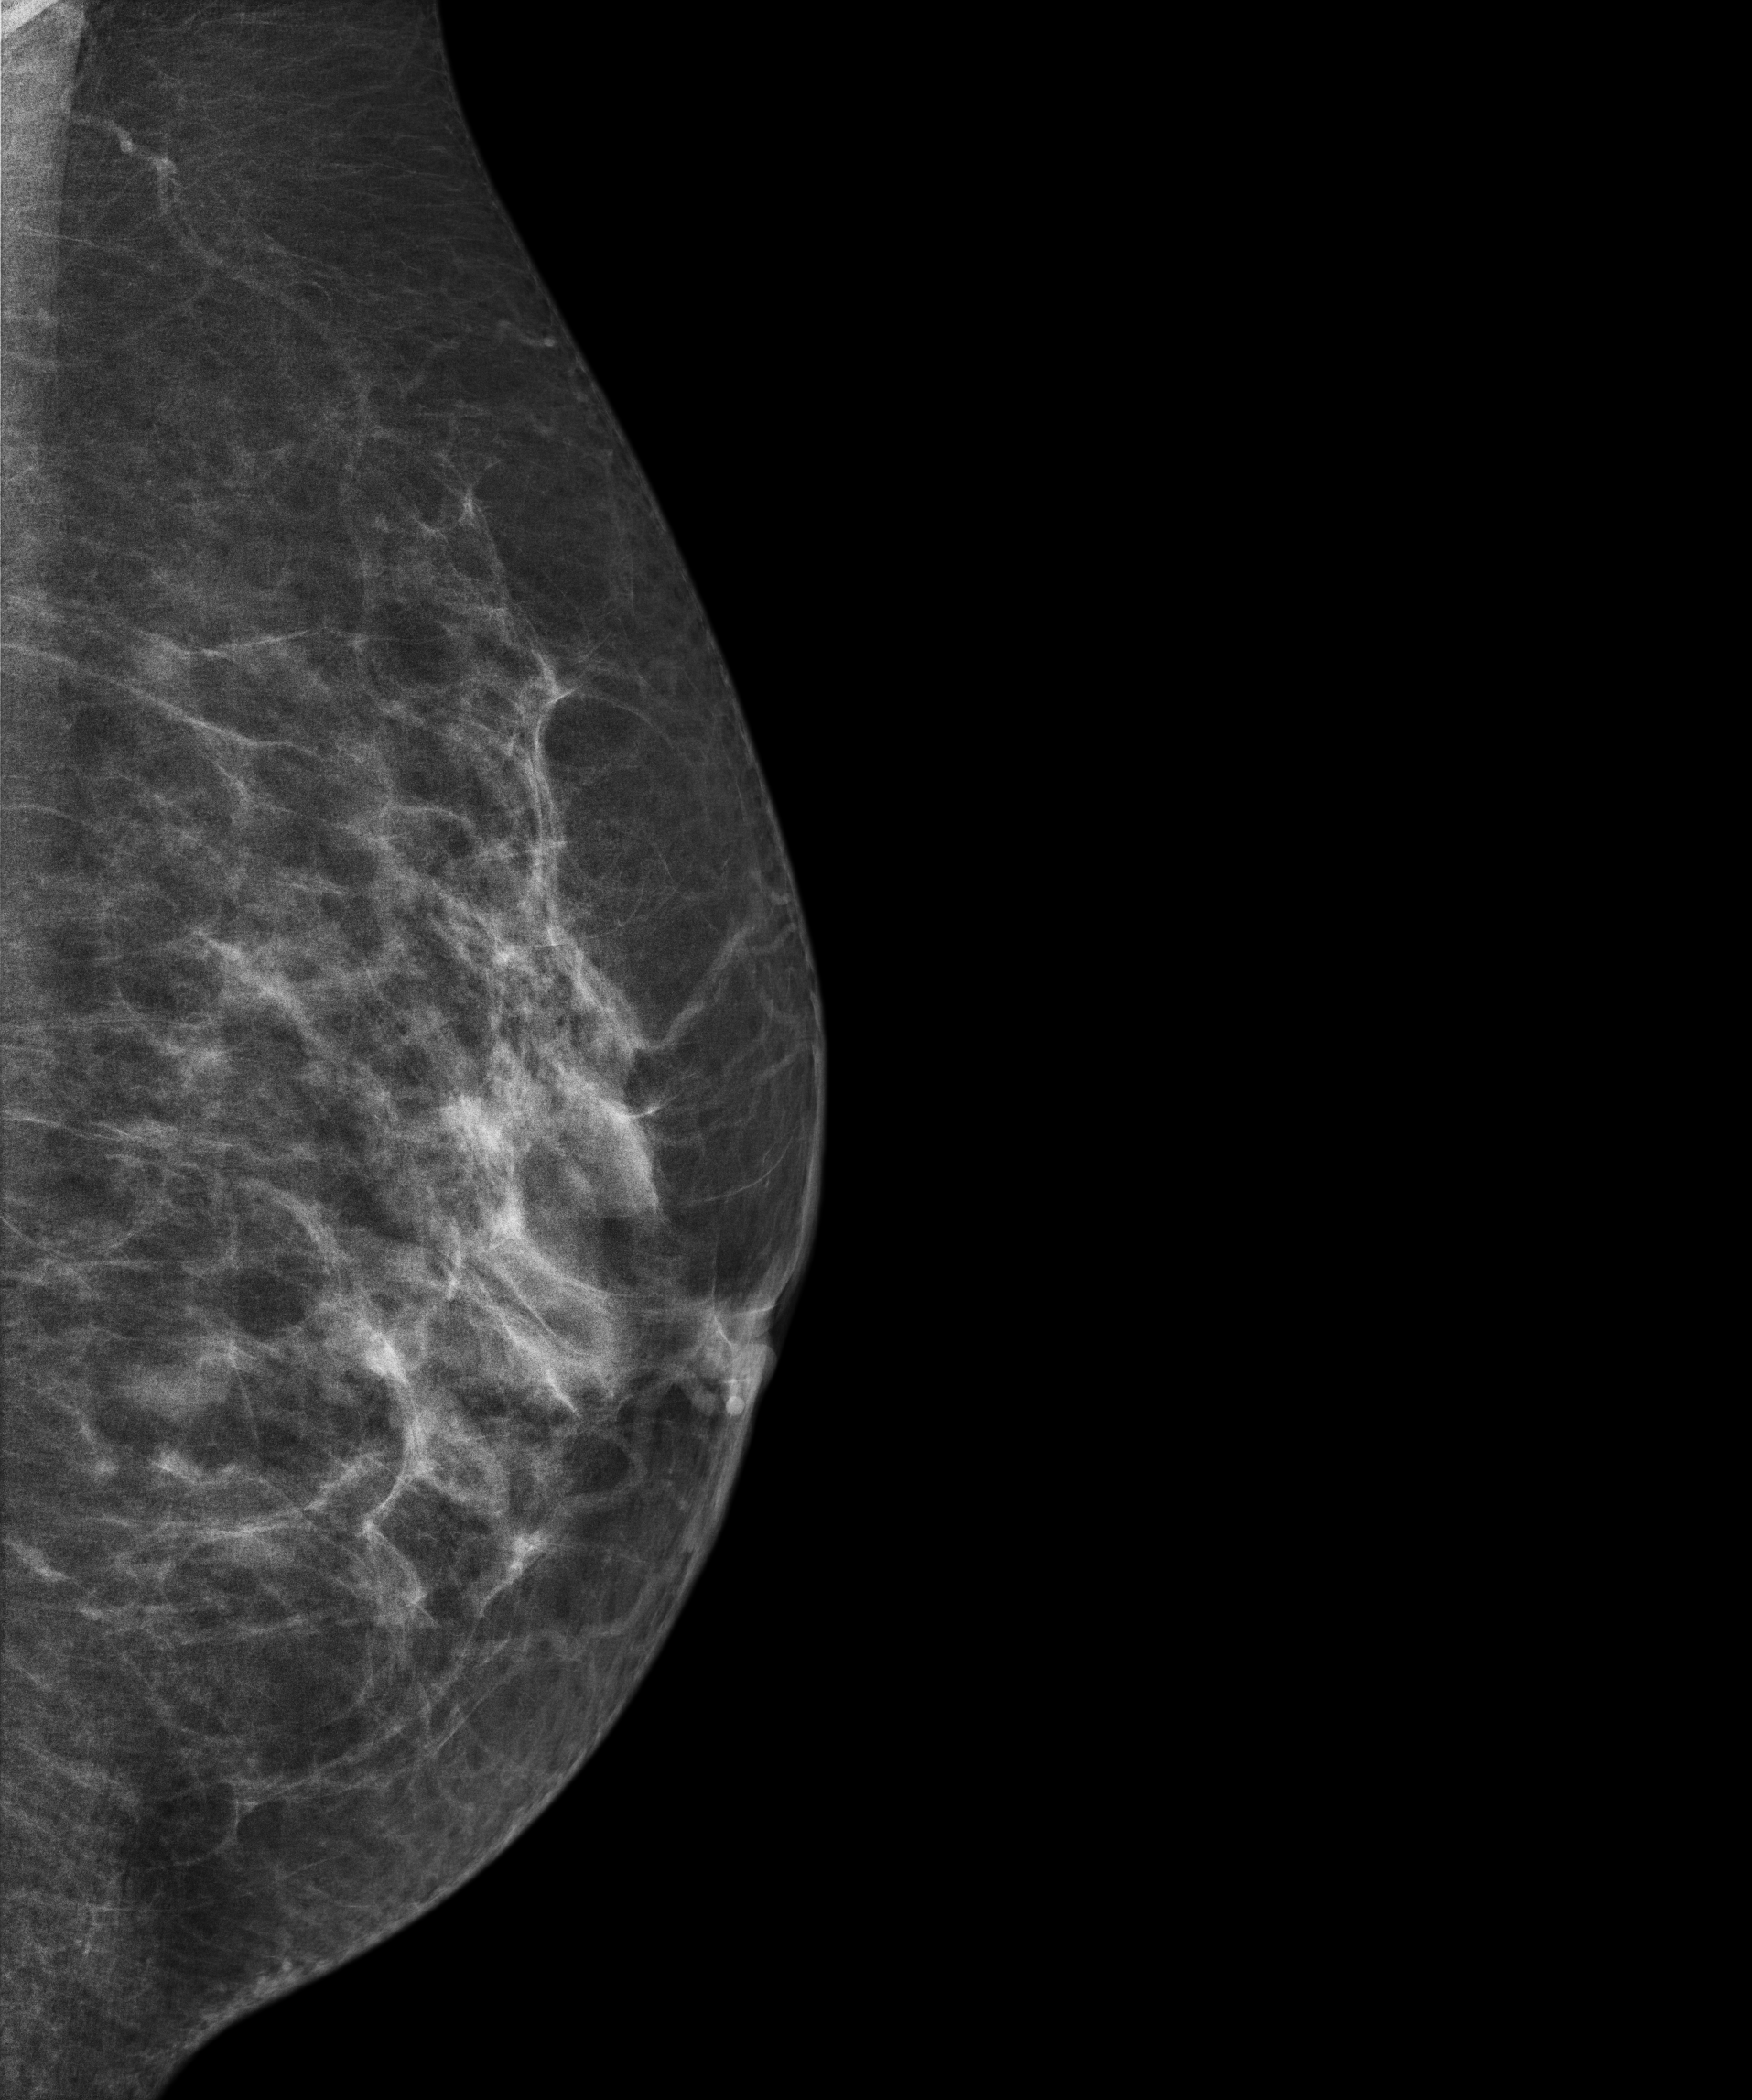
Mammogram, left breast, medio-lateral oblique view. 60 y/o patient.
Contralateral breast — no documented abnormality on this side.